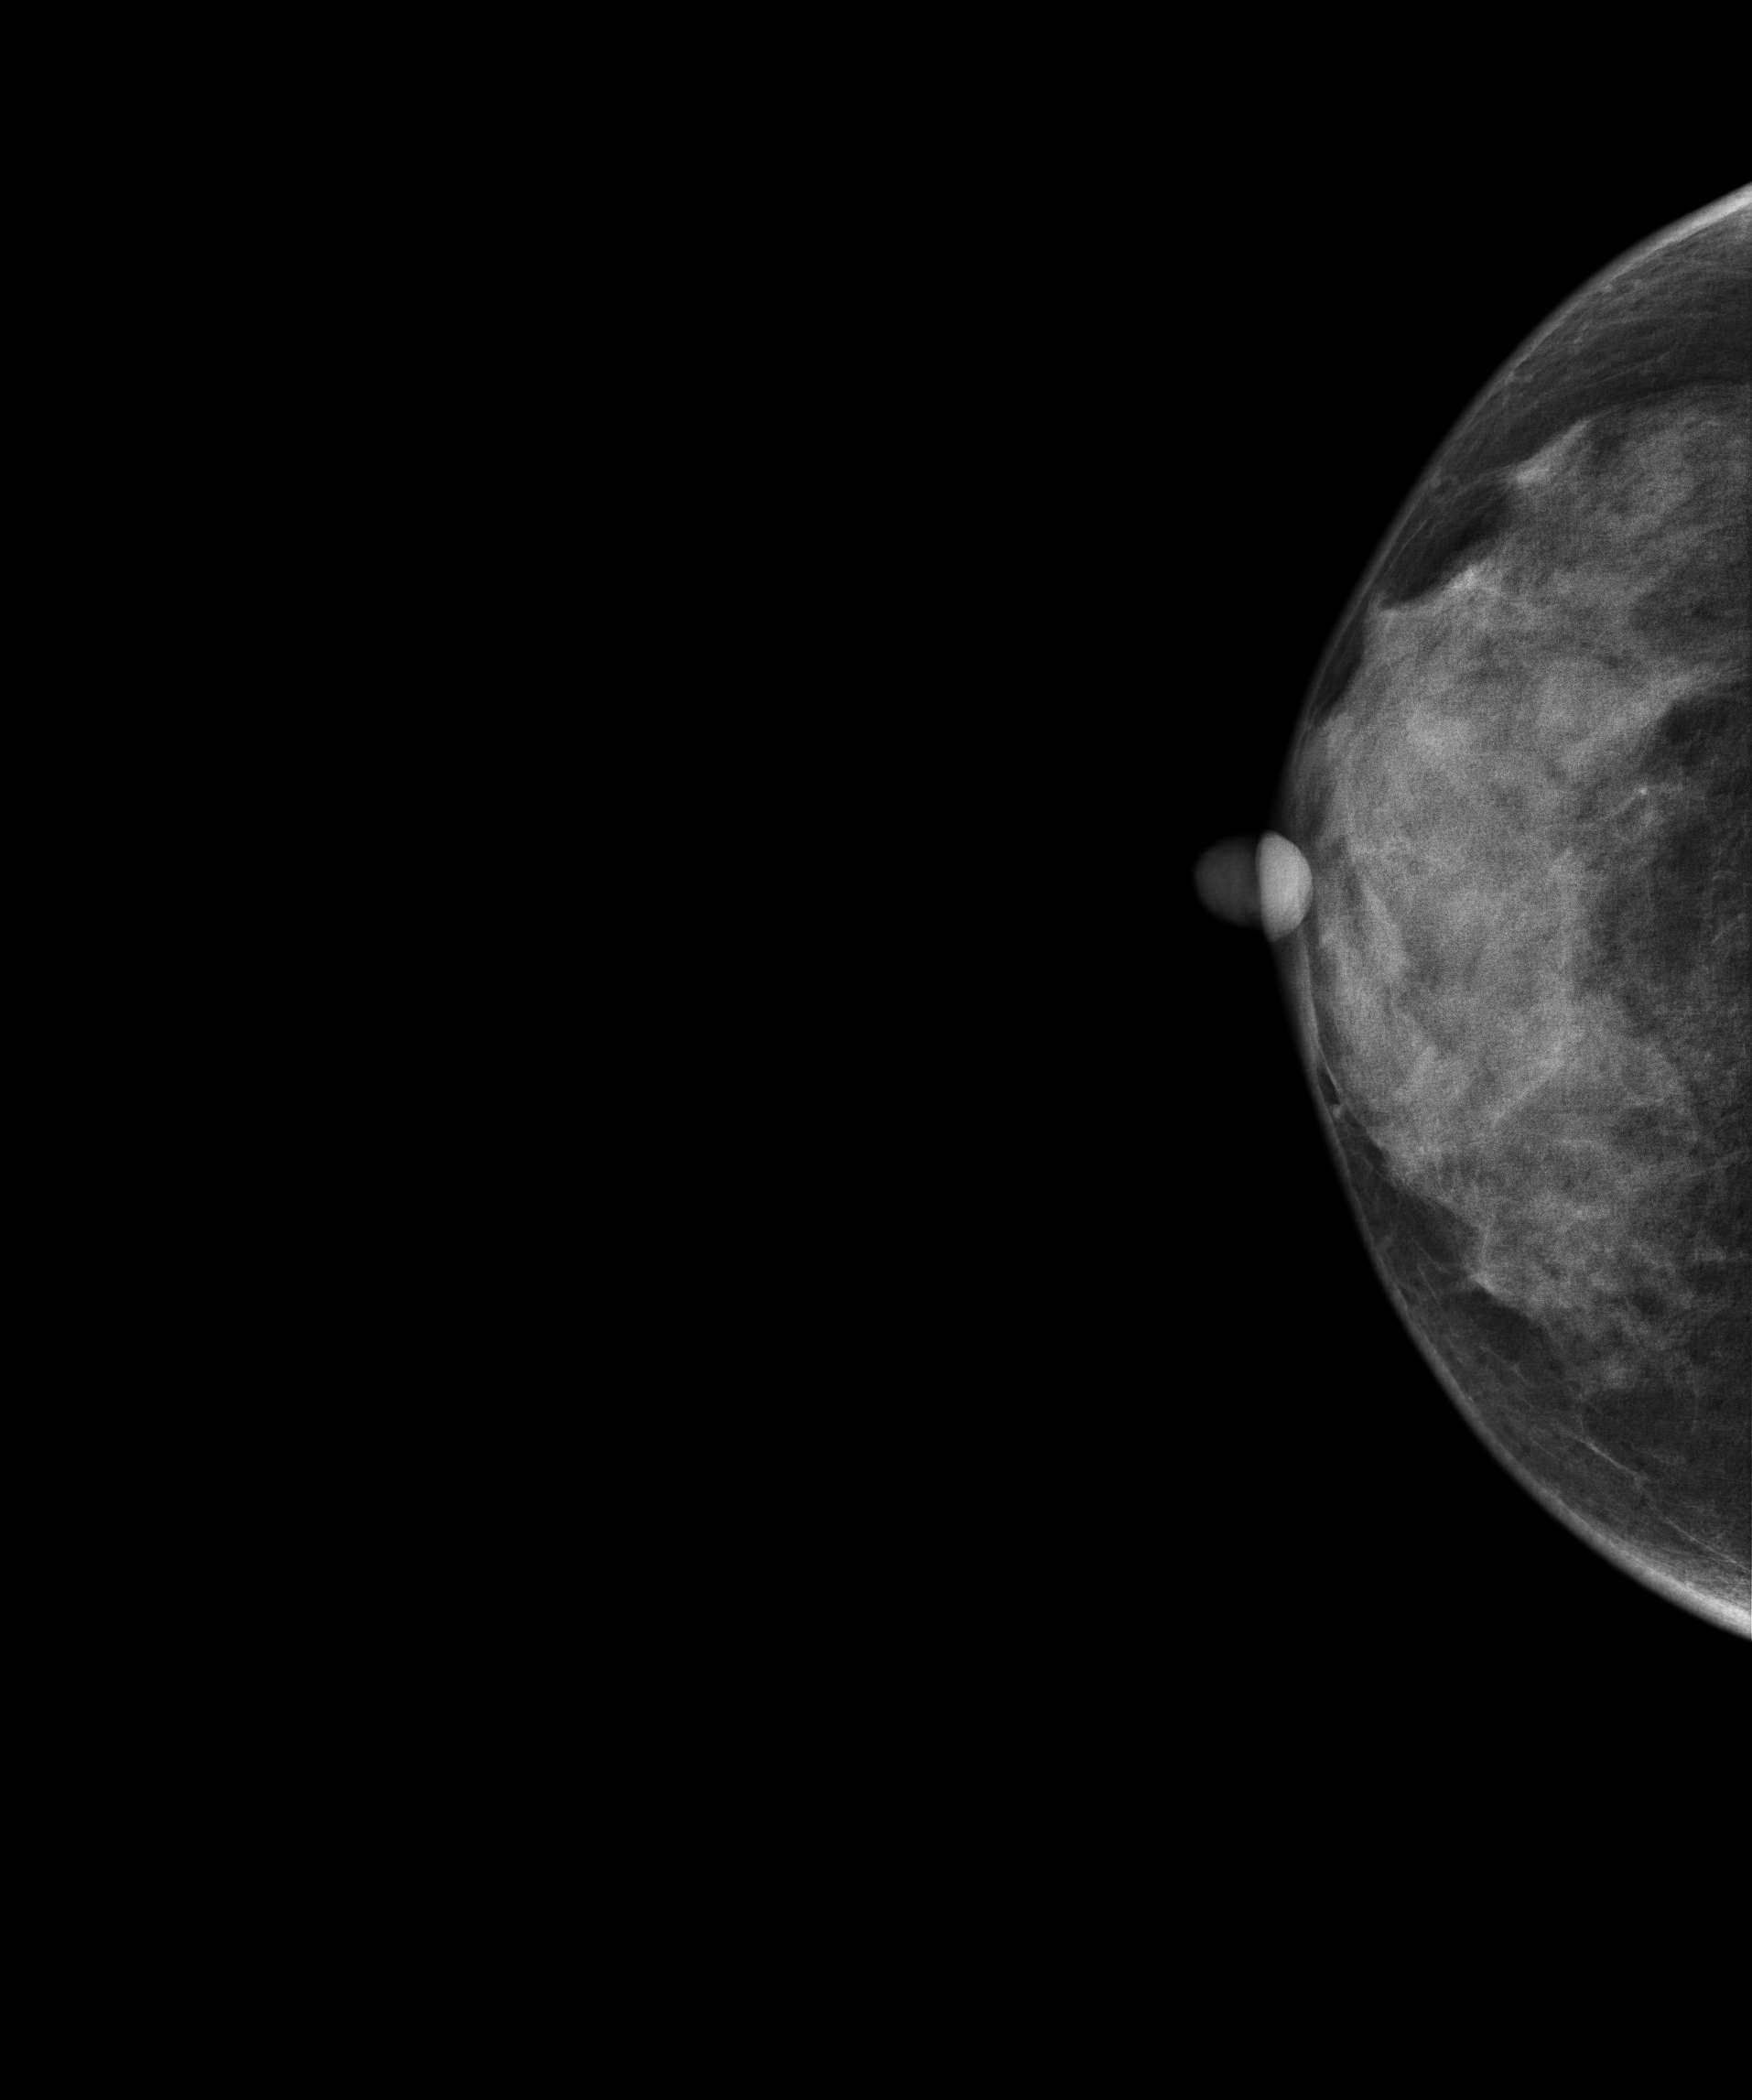
Mammogram, right breast, CC view. 42 y/o patient.
Contralateral breast — no documented abnormality on this side.